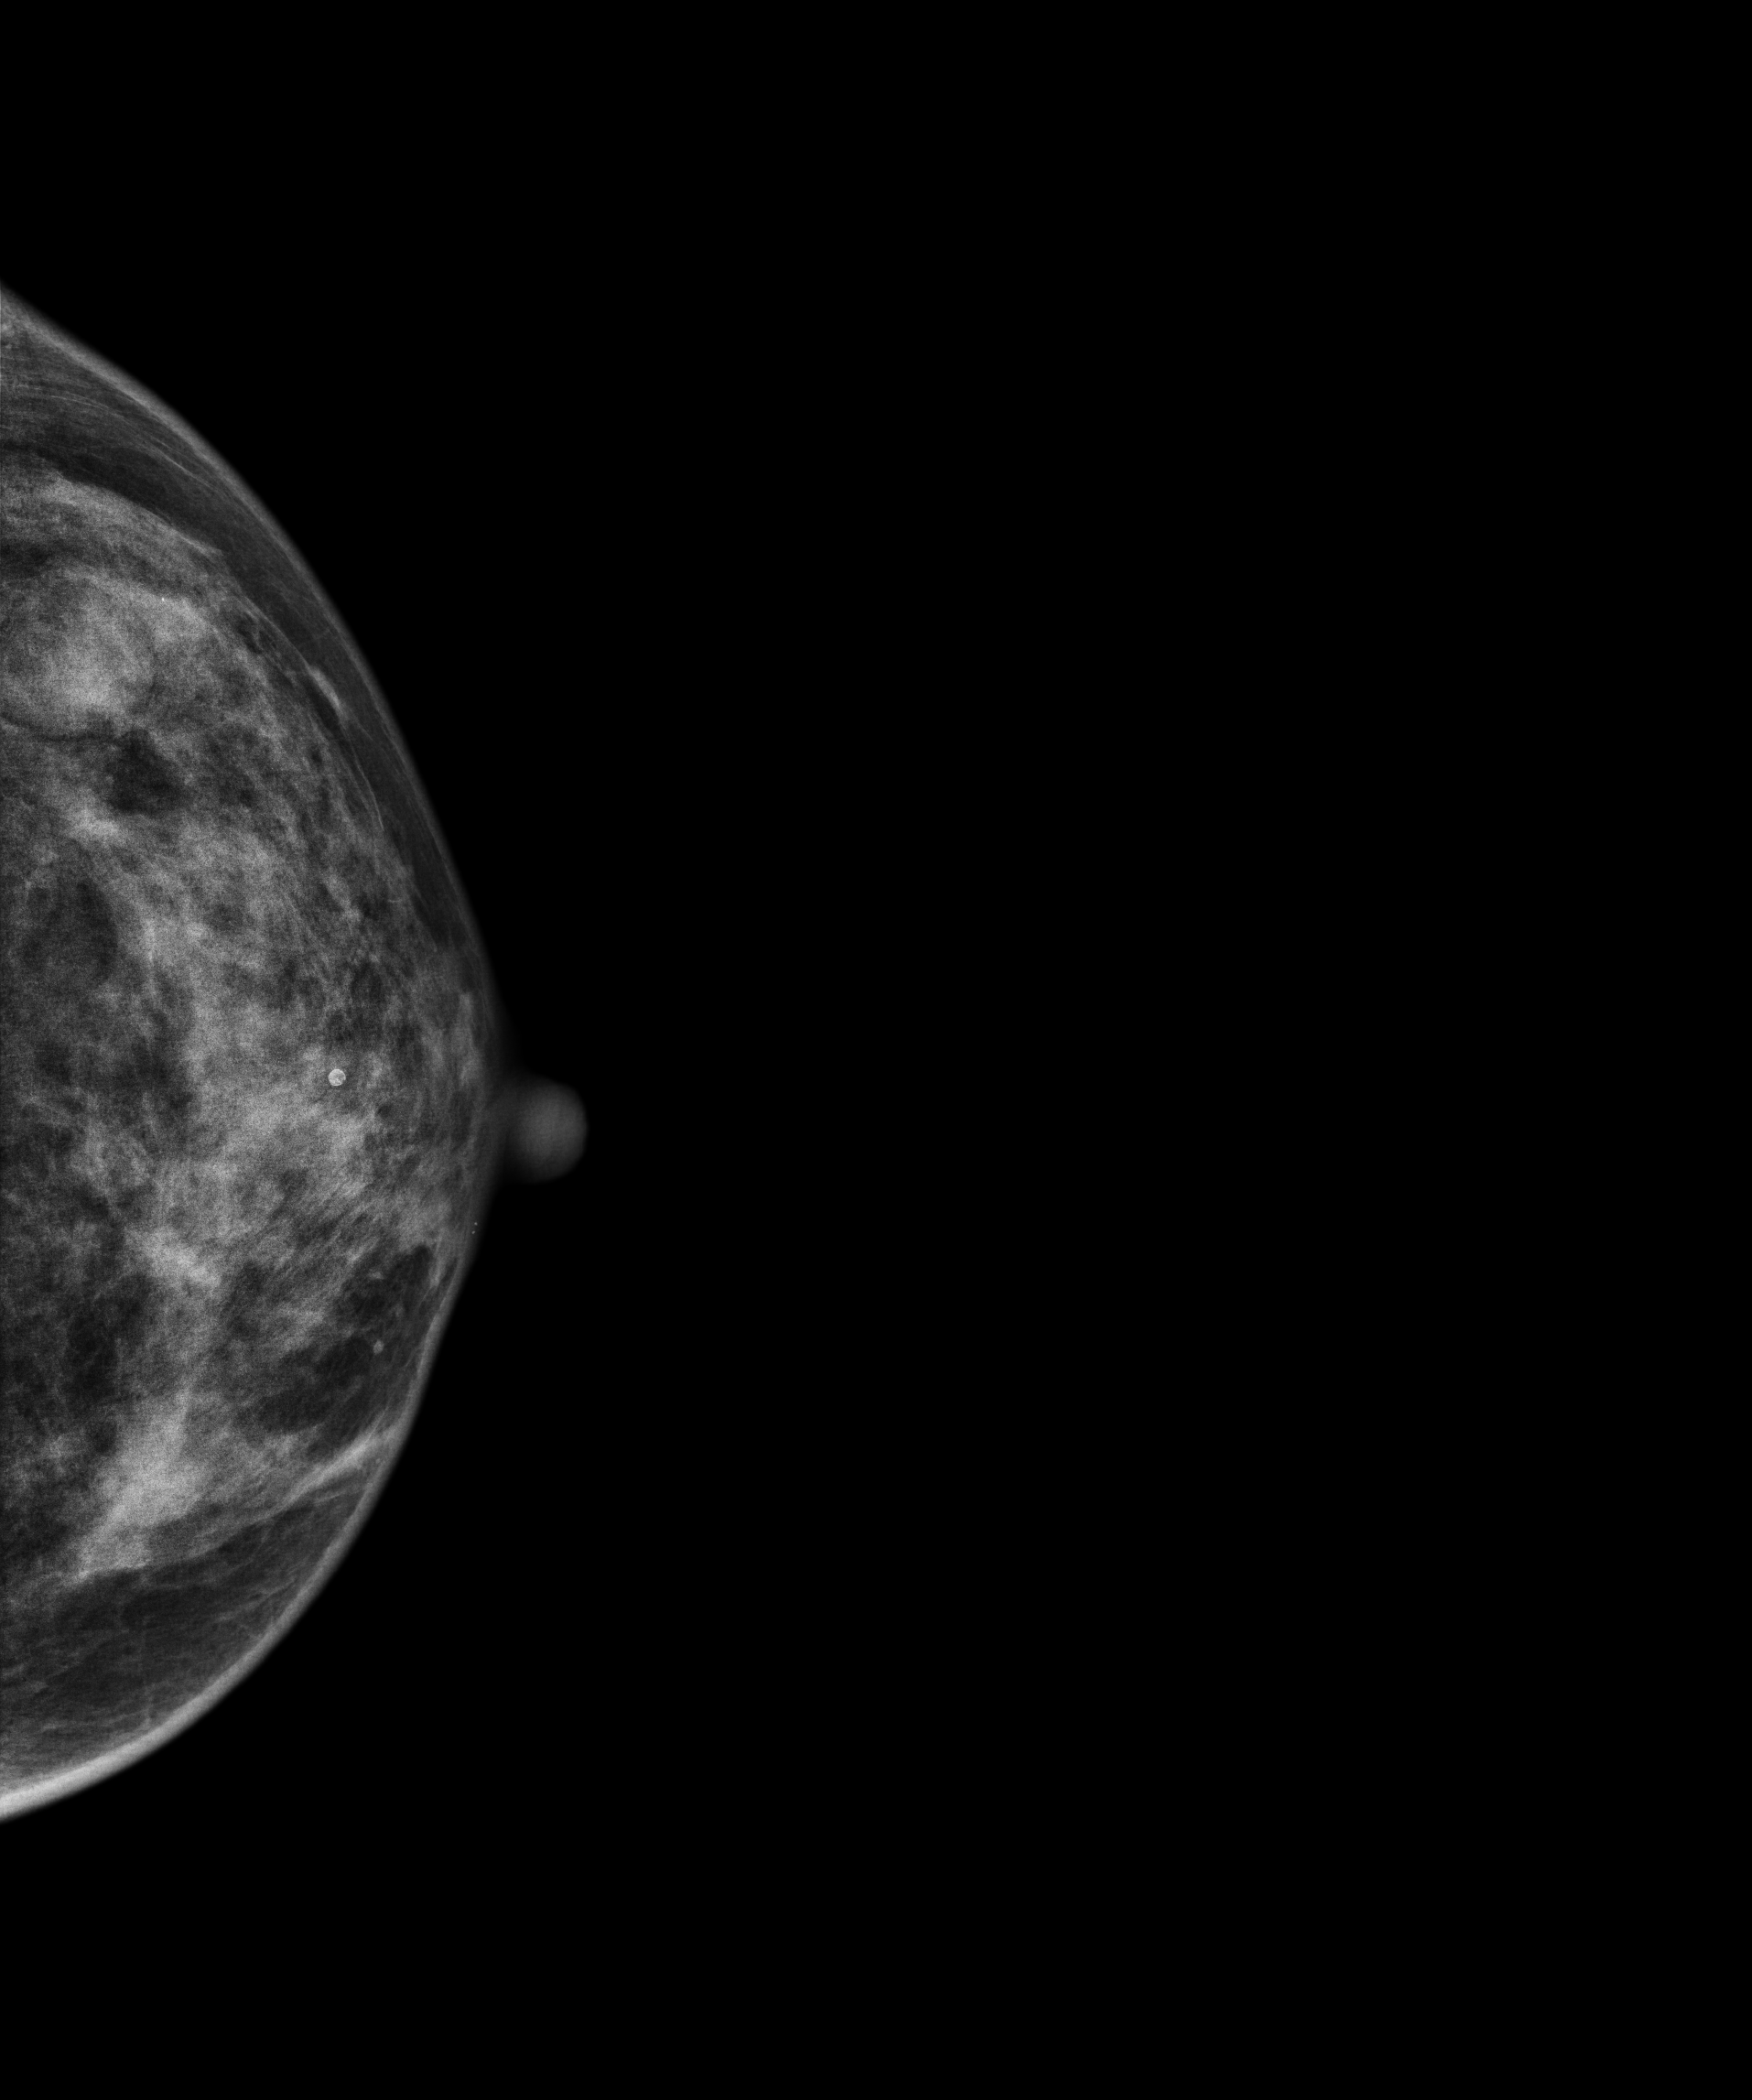
Left-breast mammogram, CC. Patient age 45.
This breast has a mass and calcifications, biopsy-confirmed benign.